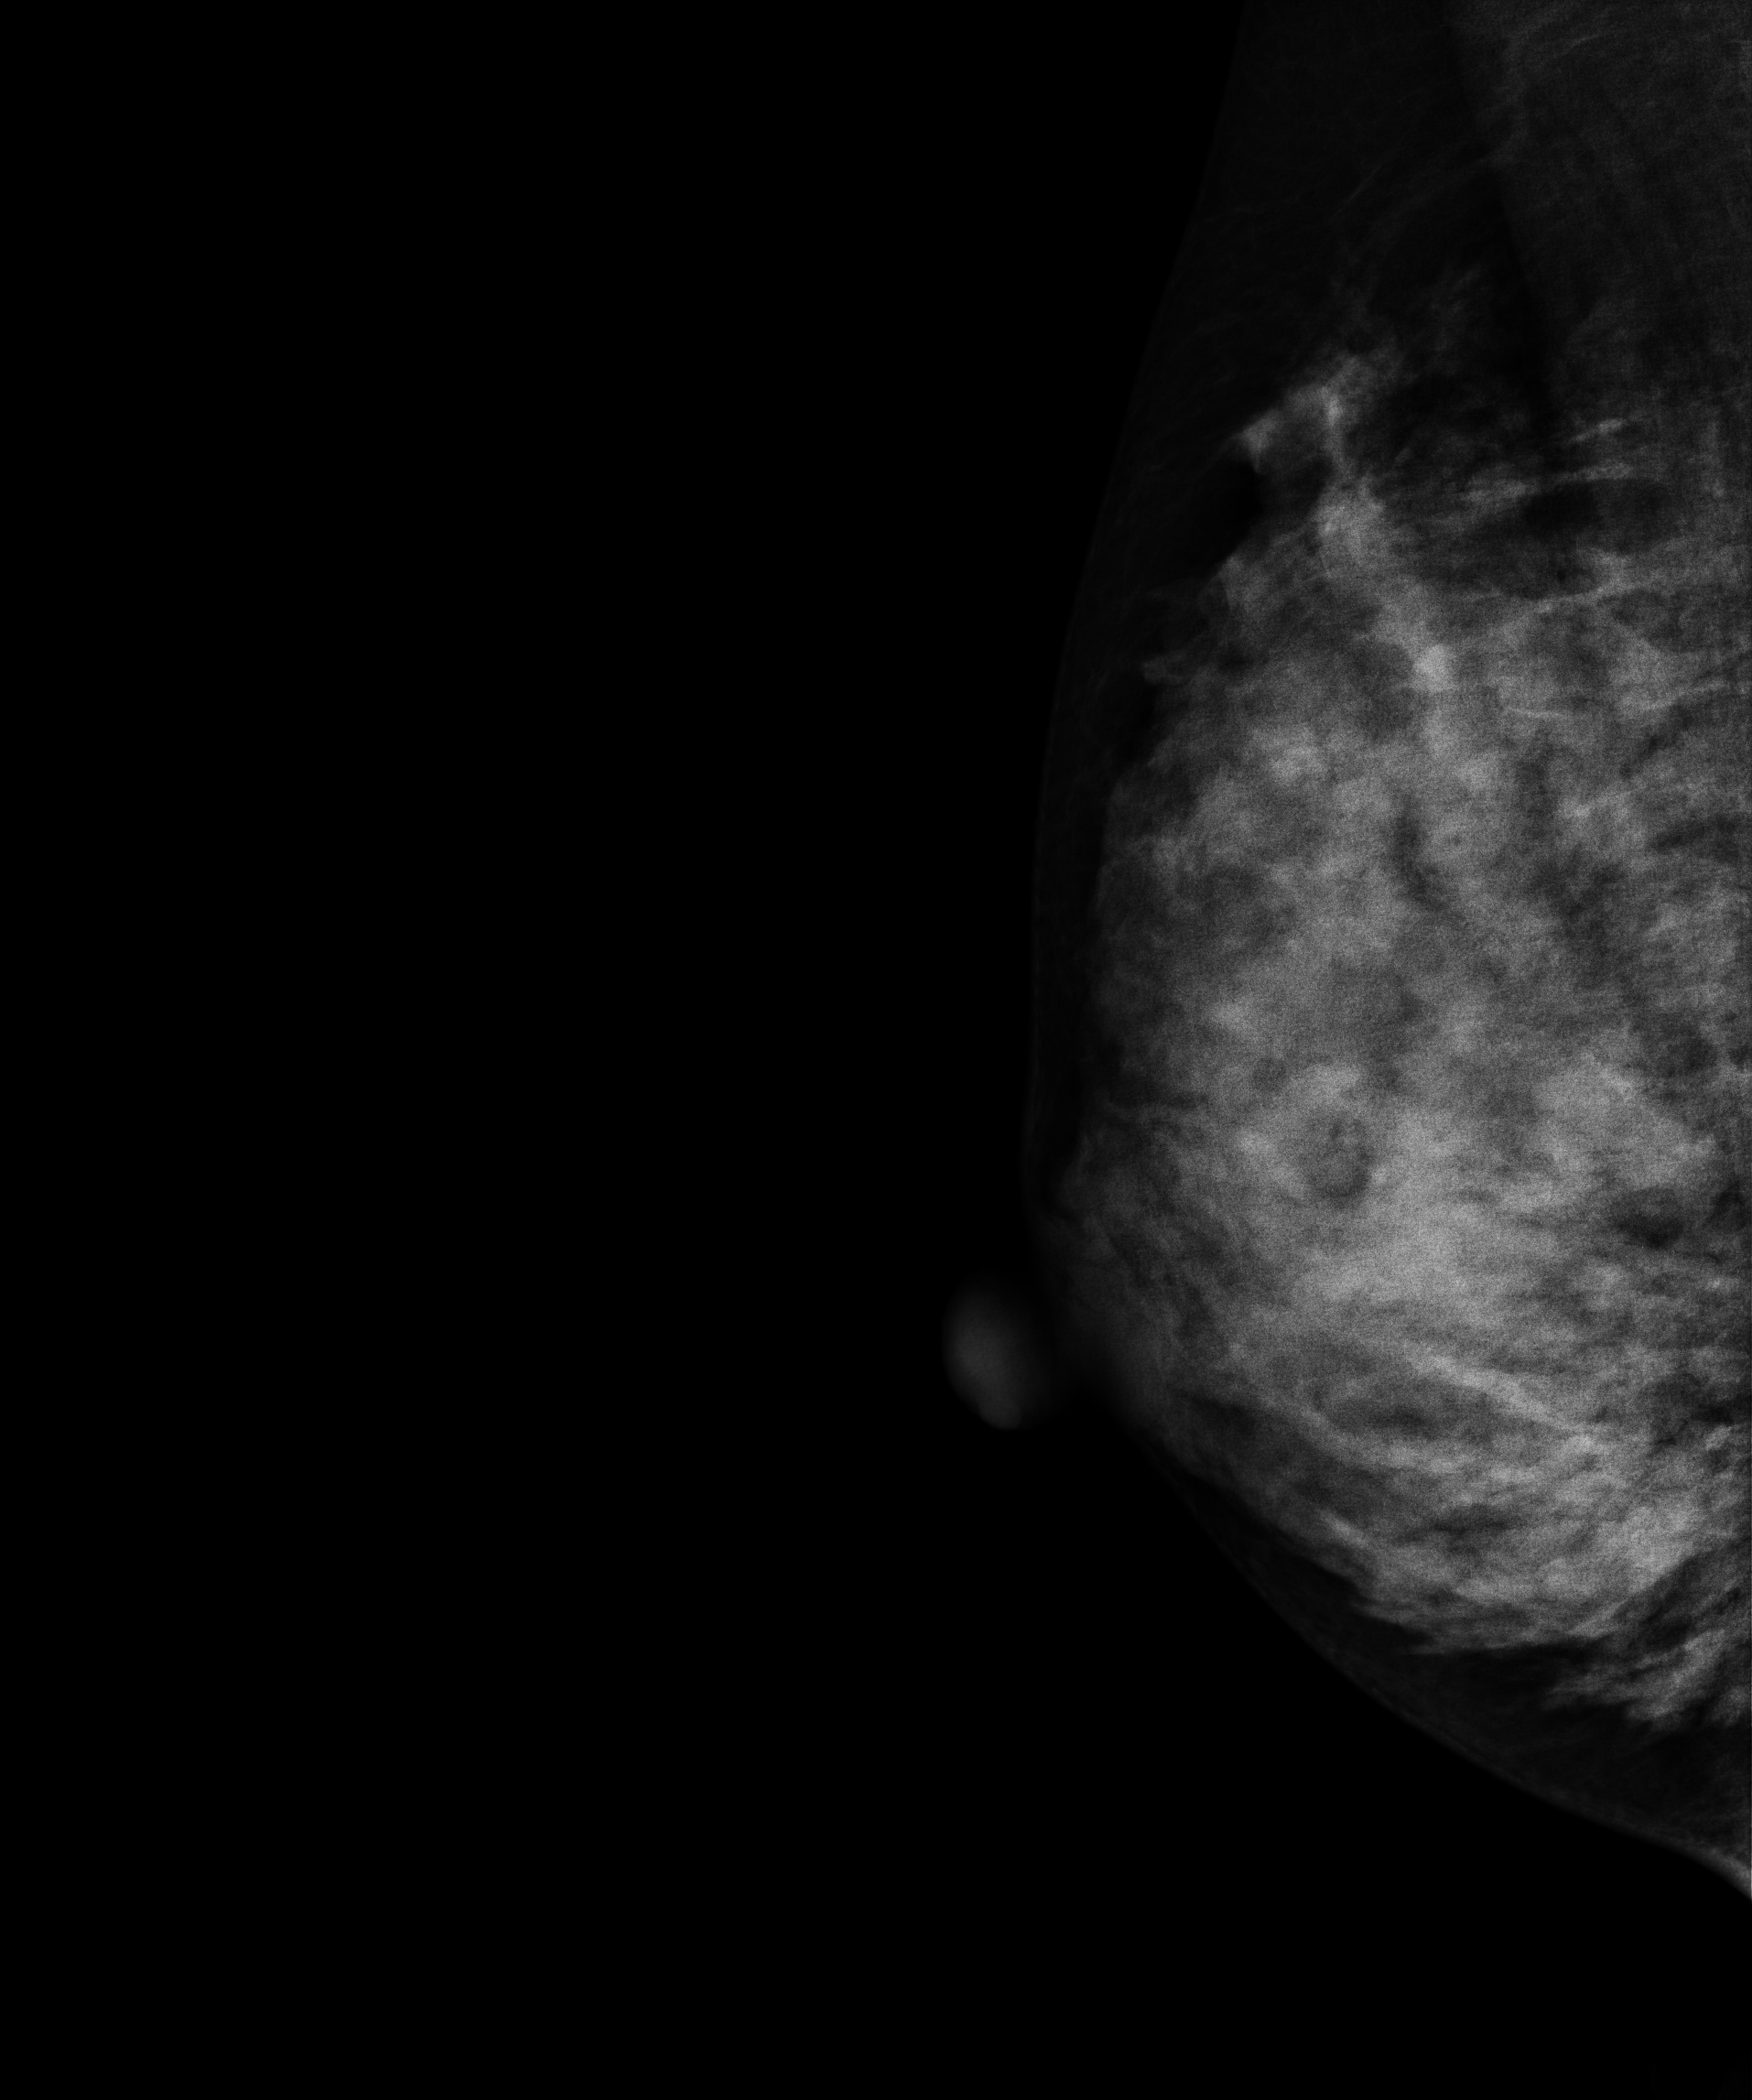
Right-breast mammogram, medio-lateral oblique. Patient age 28.
Contralateral breast — no documented abnormality on this side.